Digital mammography. Left breast, CC projection. Patient age 46.
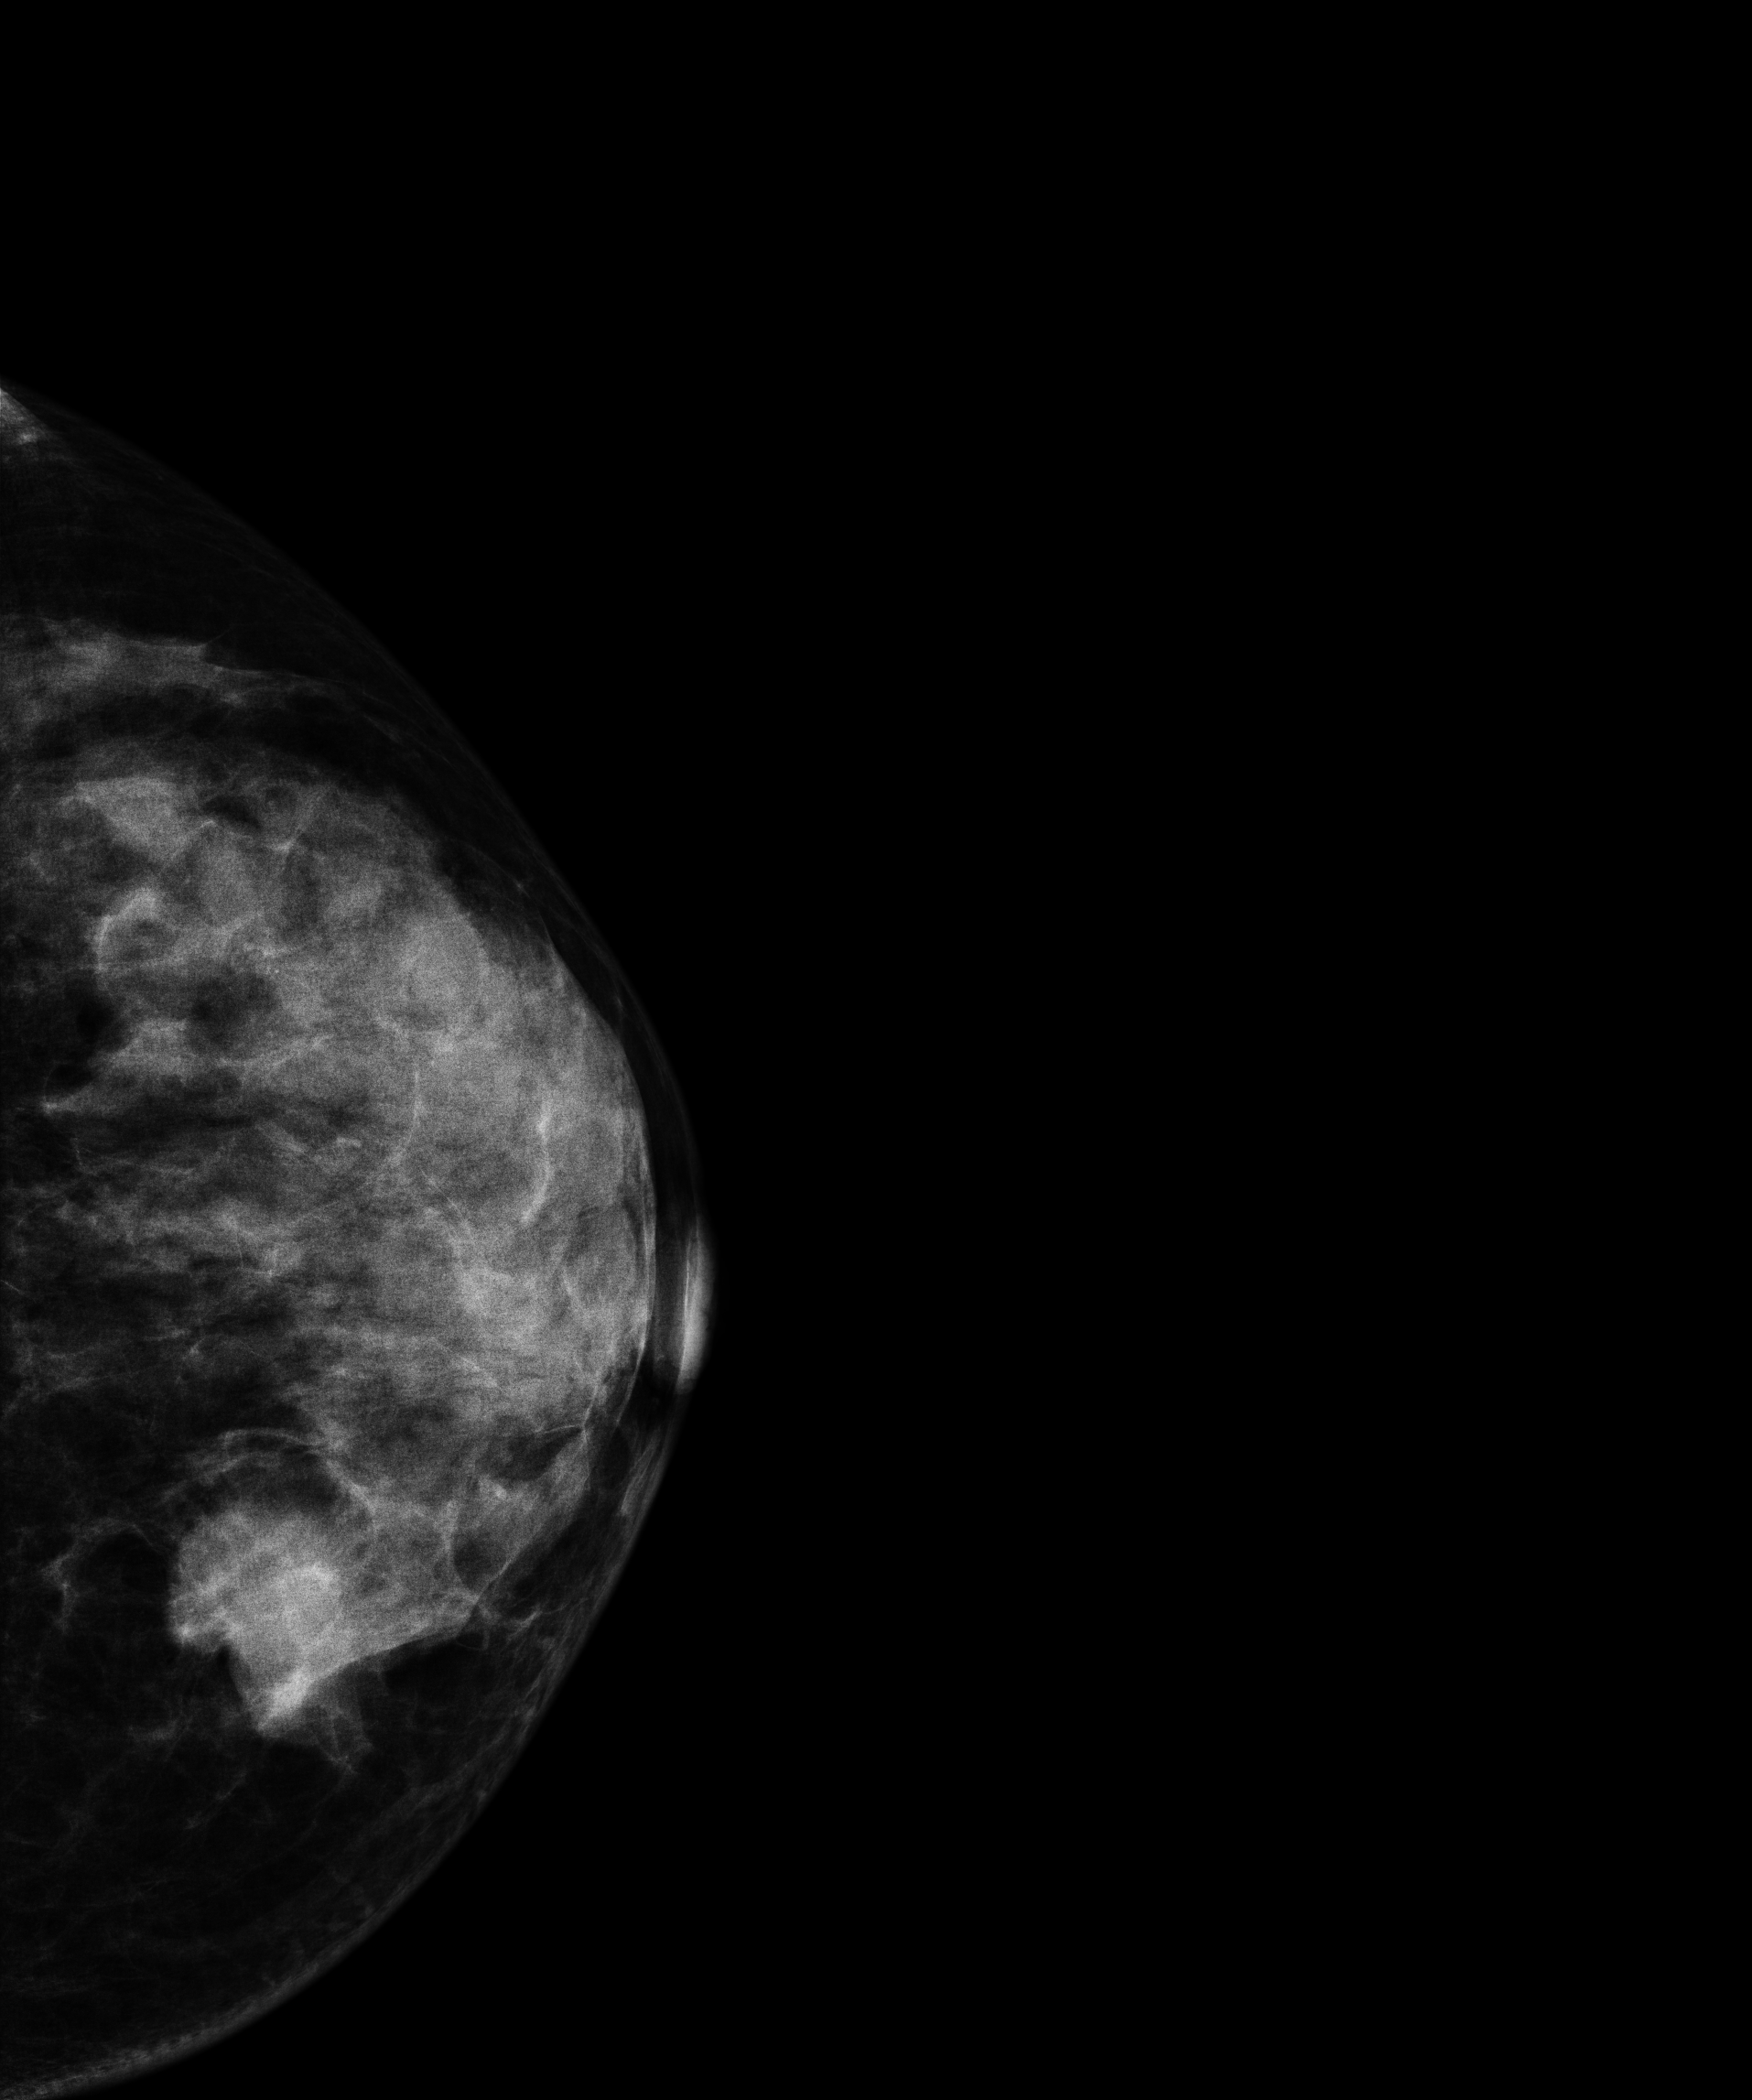
This breast has a mass, biopsy-confirmed malignant.